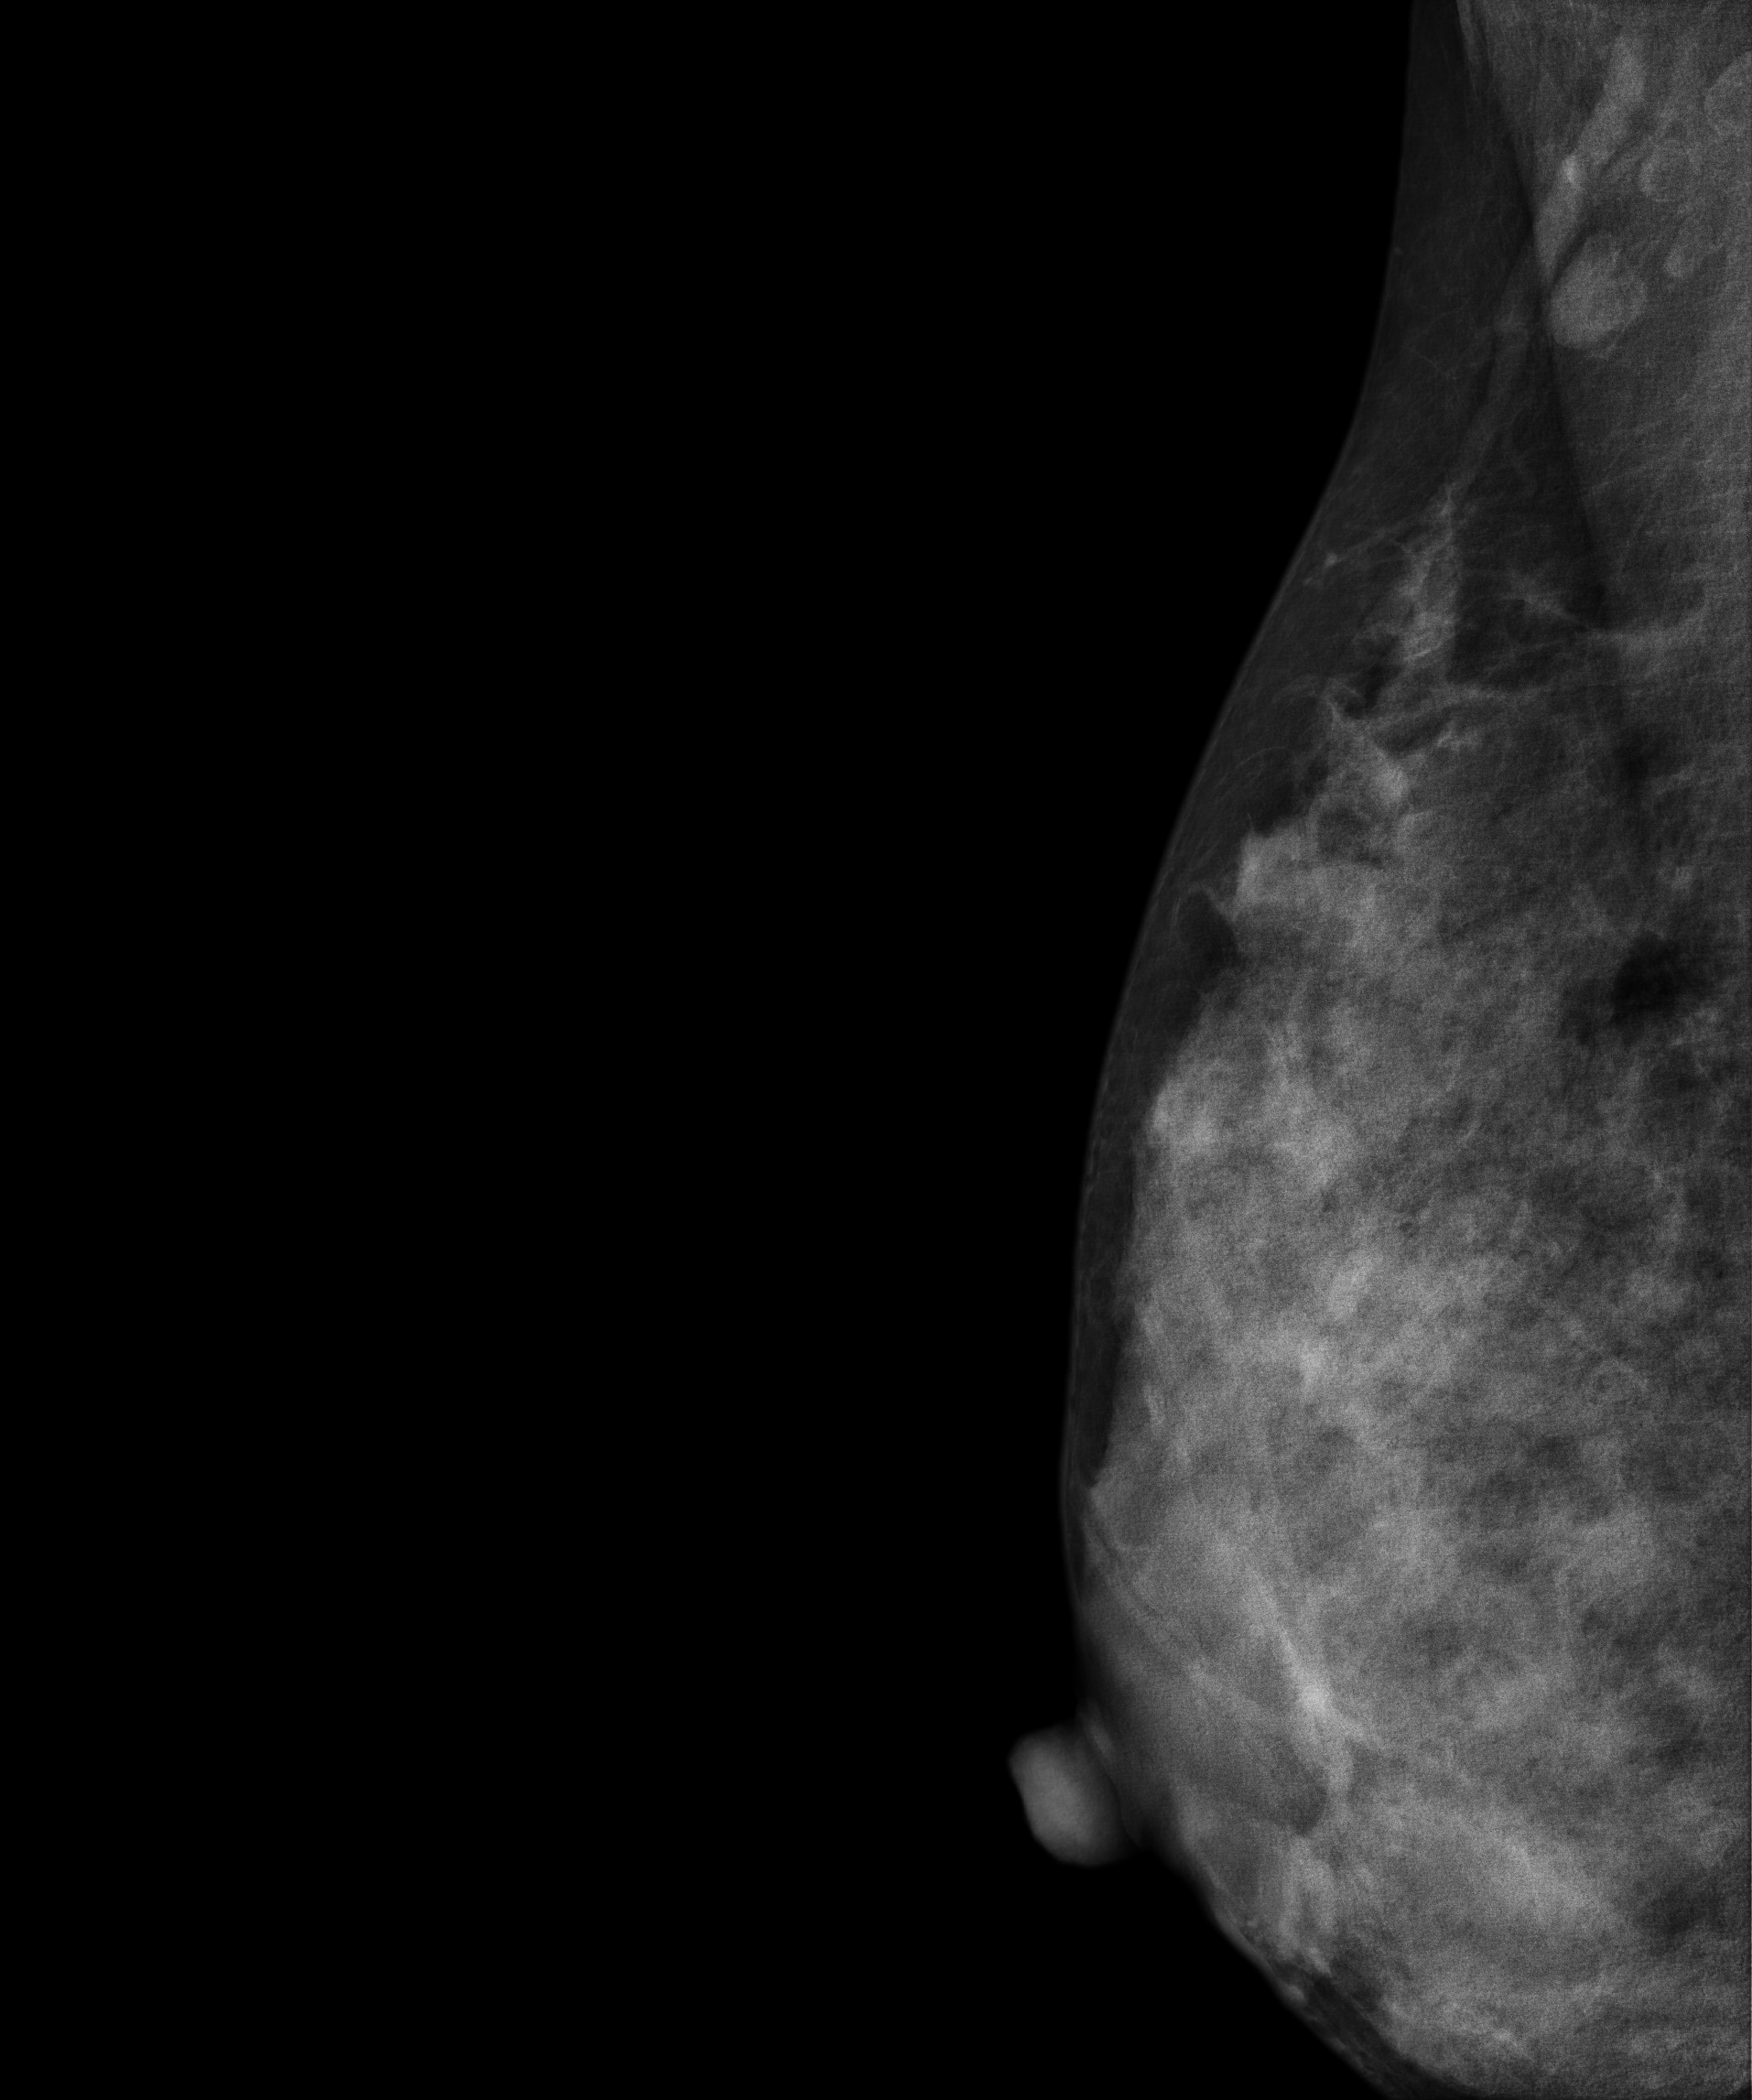
Right-breast mammogram, medio-lateral oblique. Patient age 40.
Contralateral breast — no documented abnormality on this side.